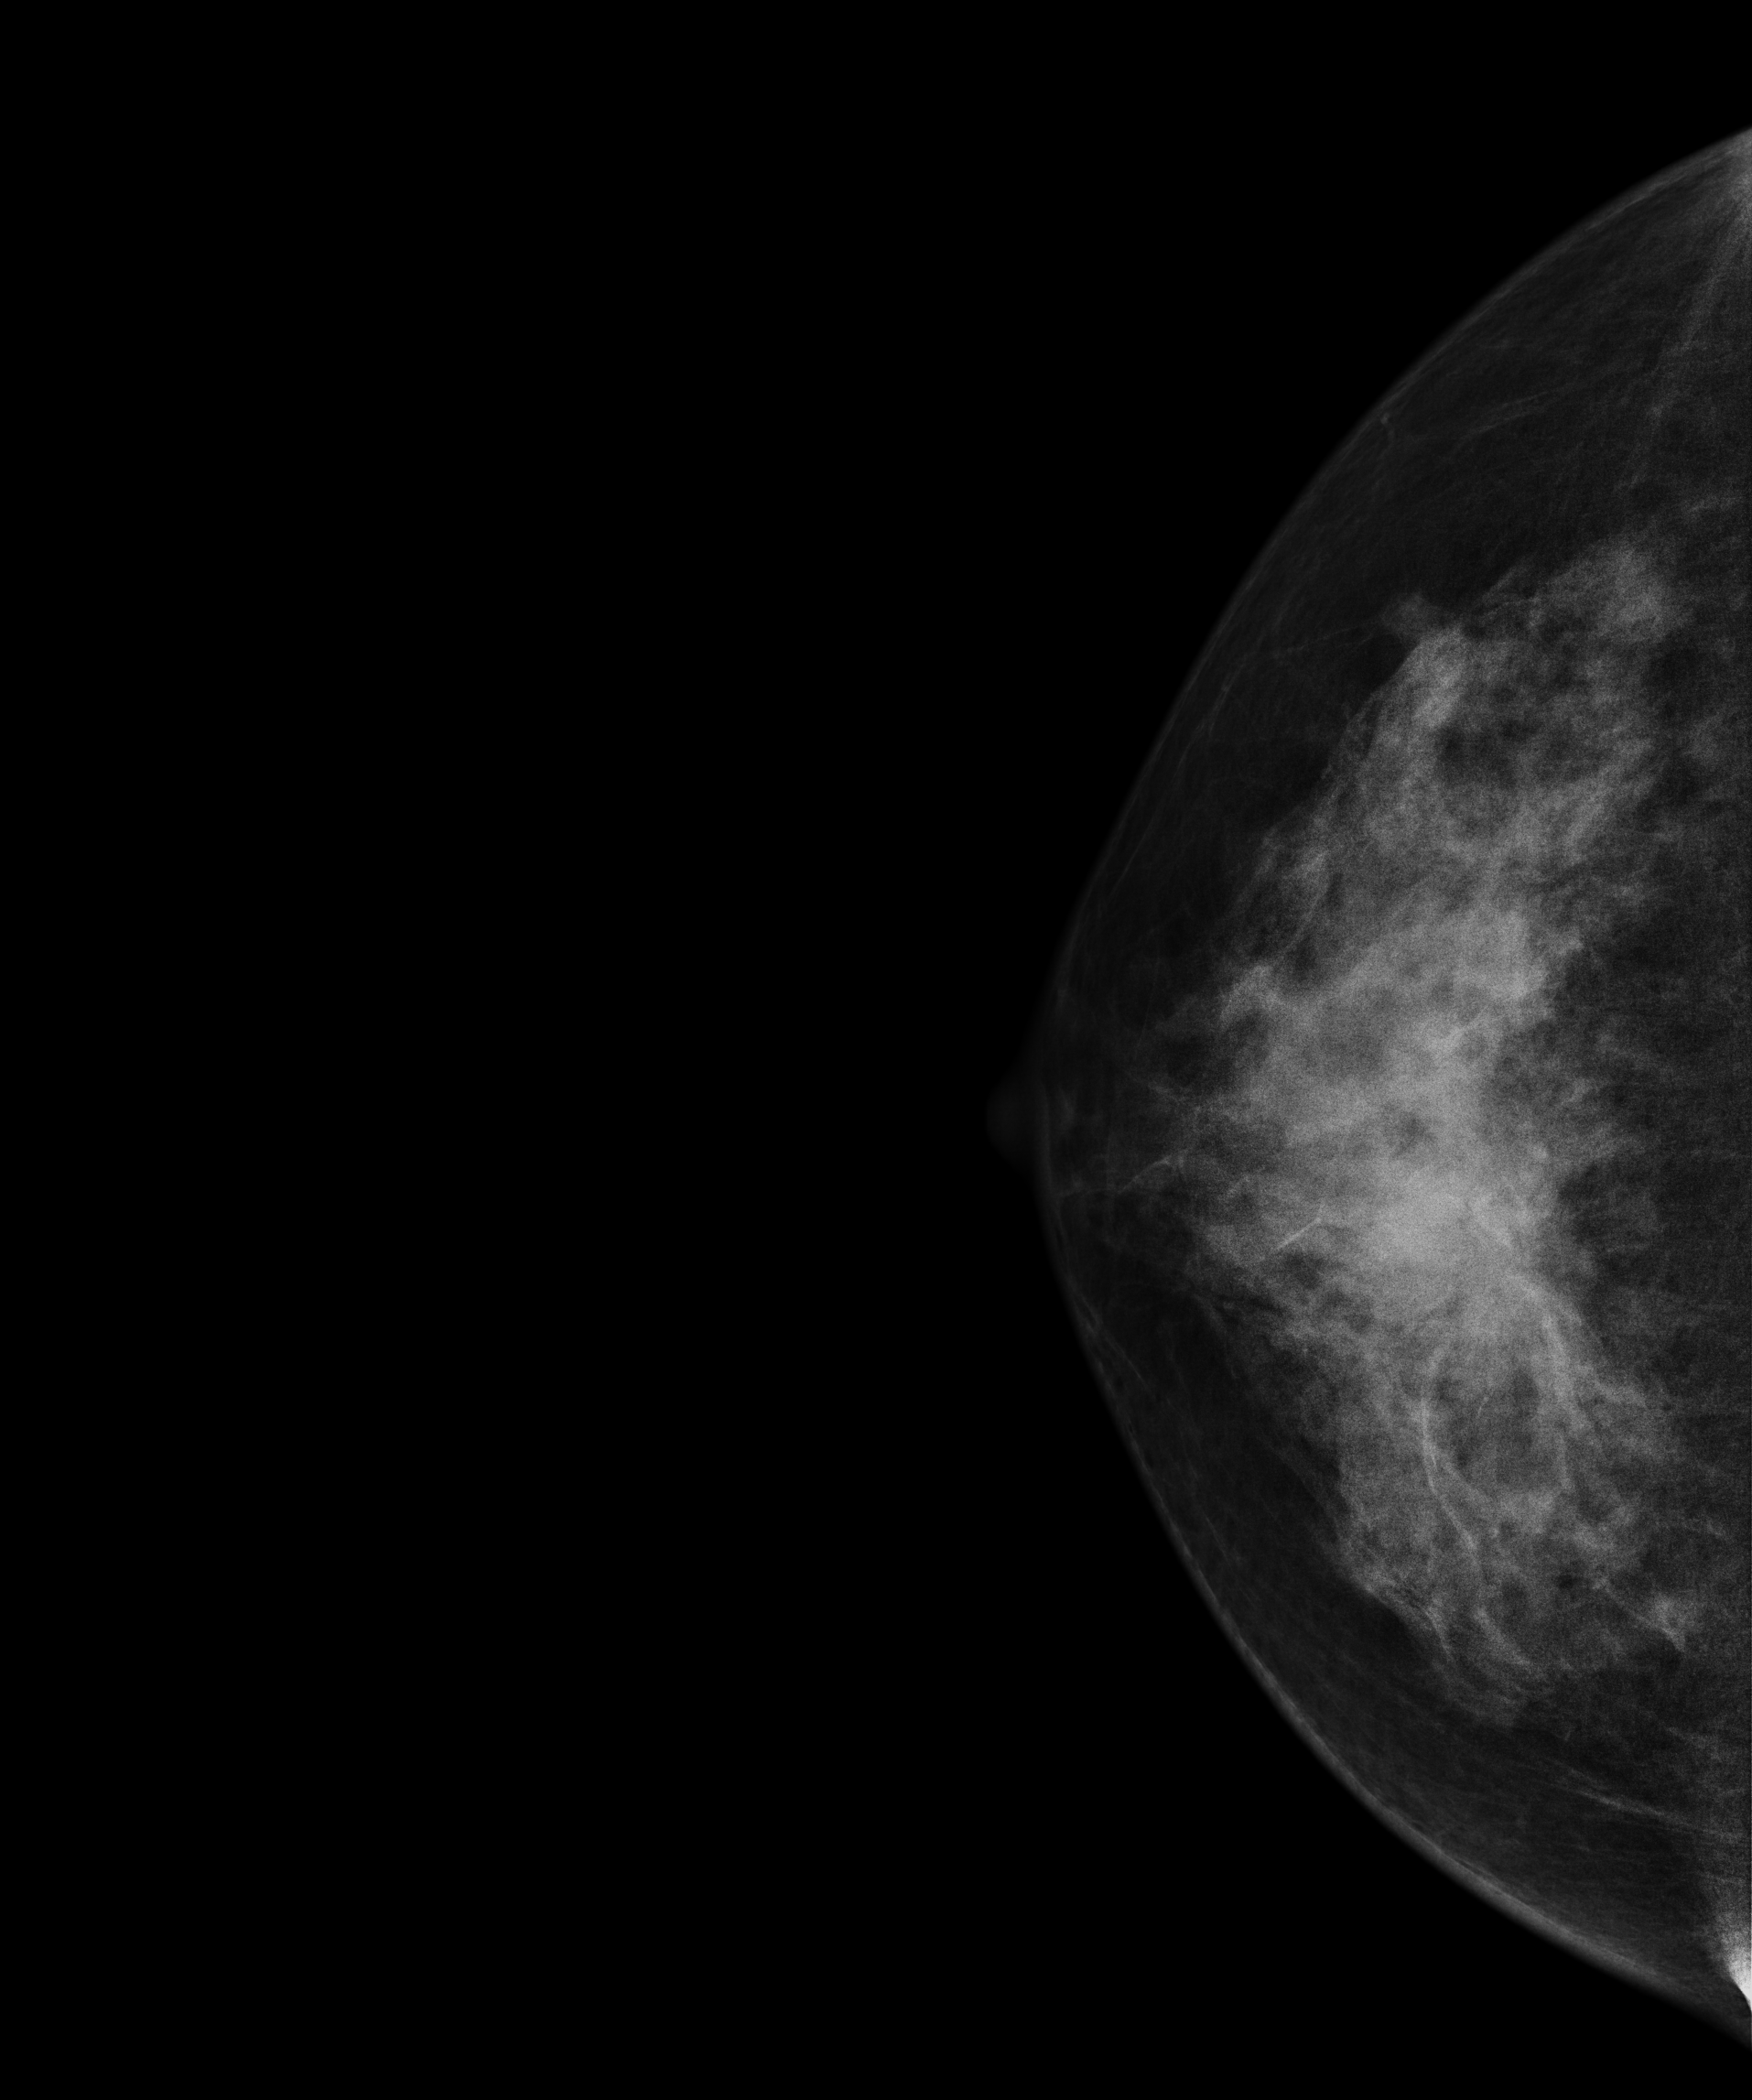
Right-breast mammogram, CC. Patient age 51.
This breast has a mass, biopsy-proven malignant.